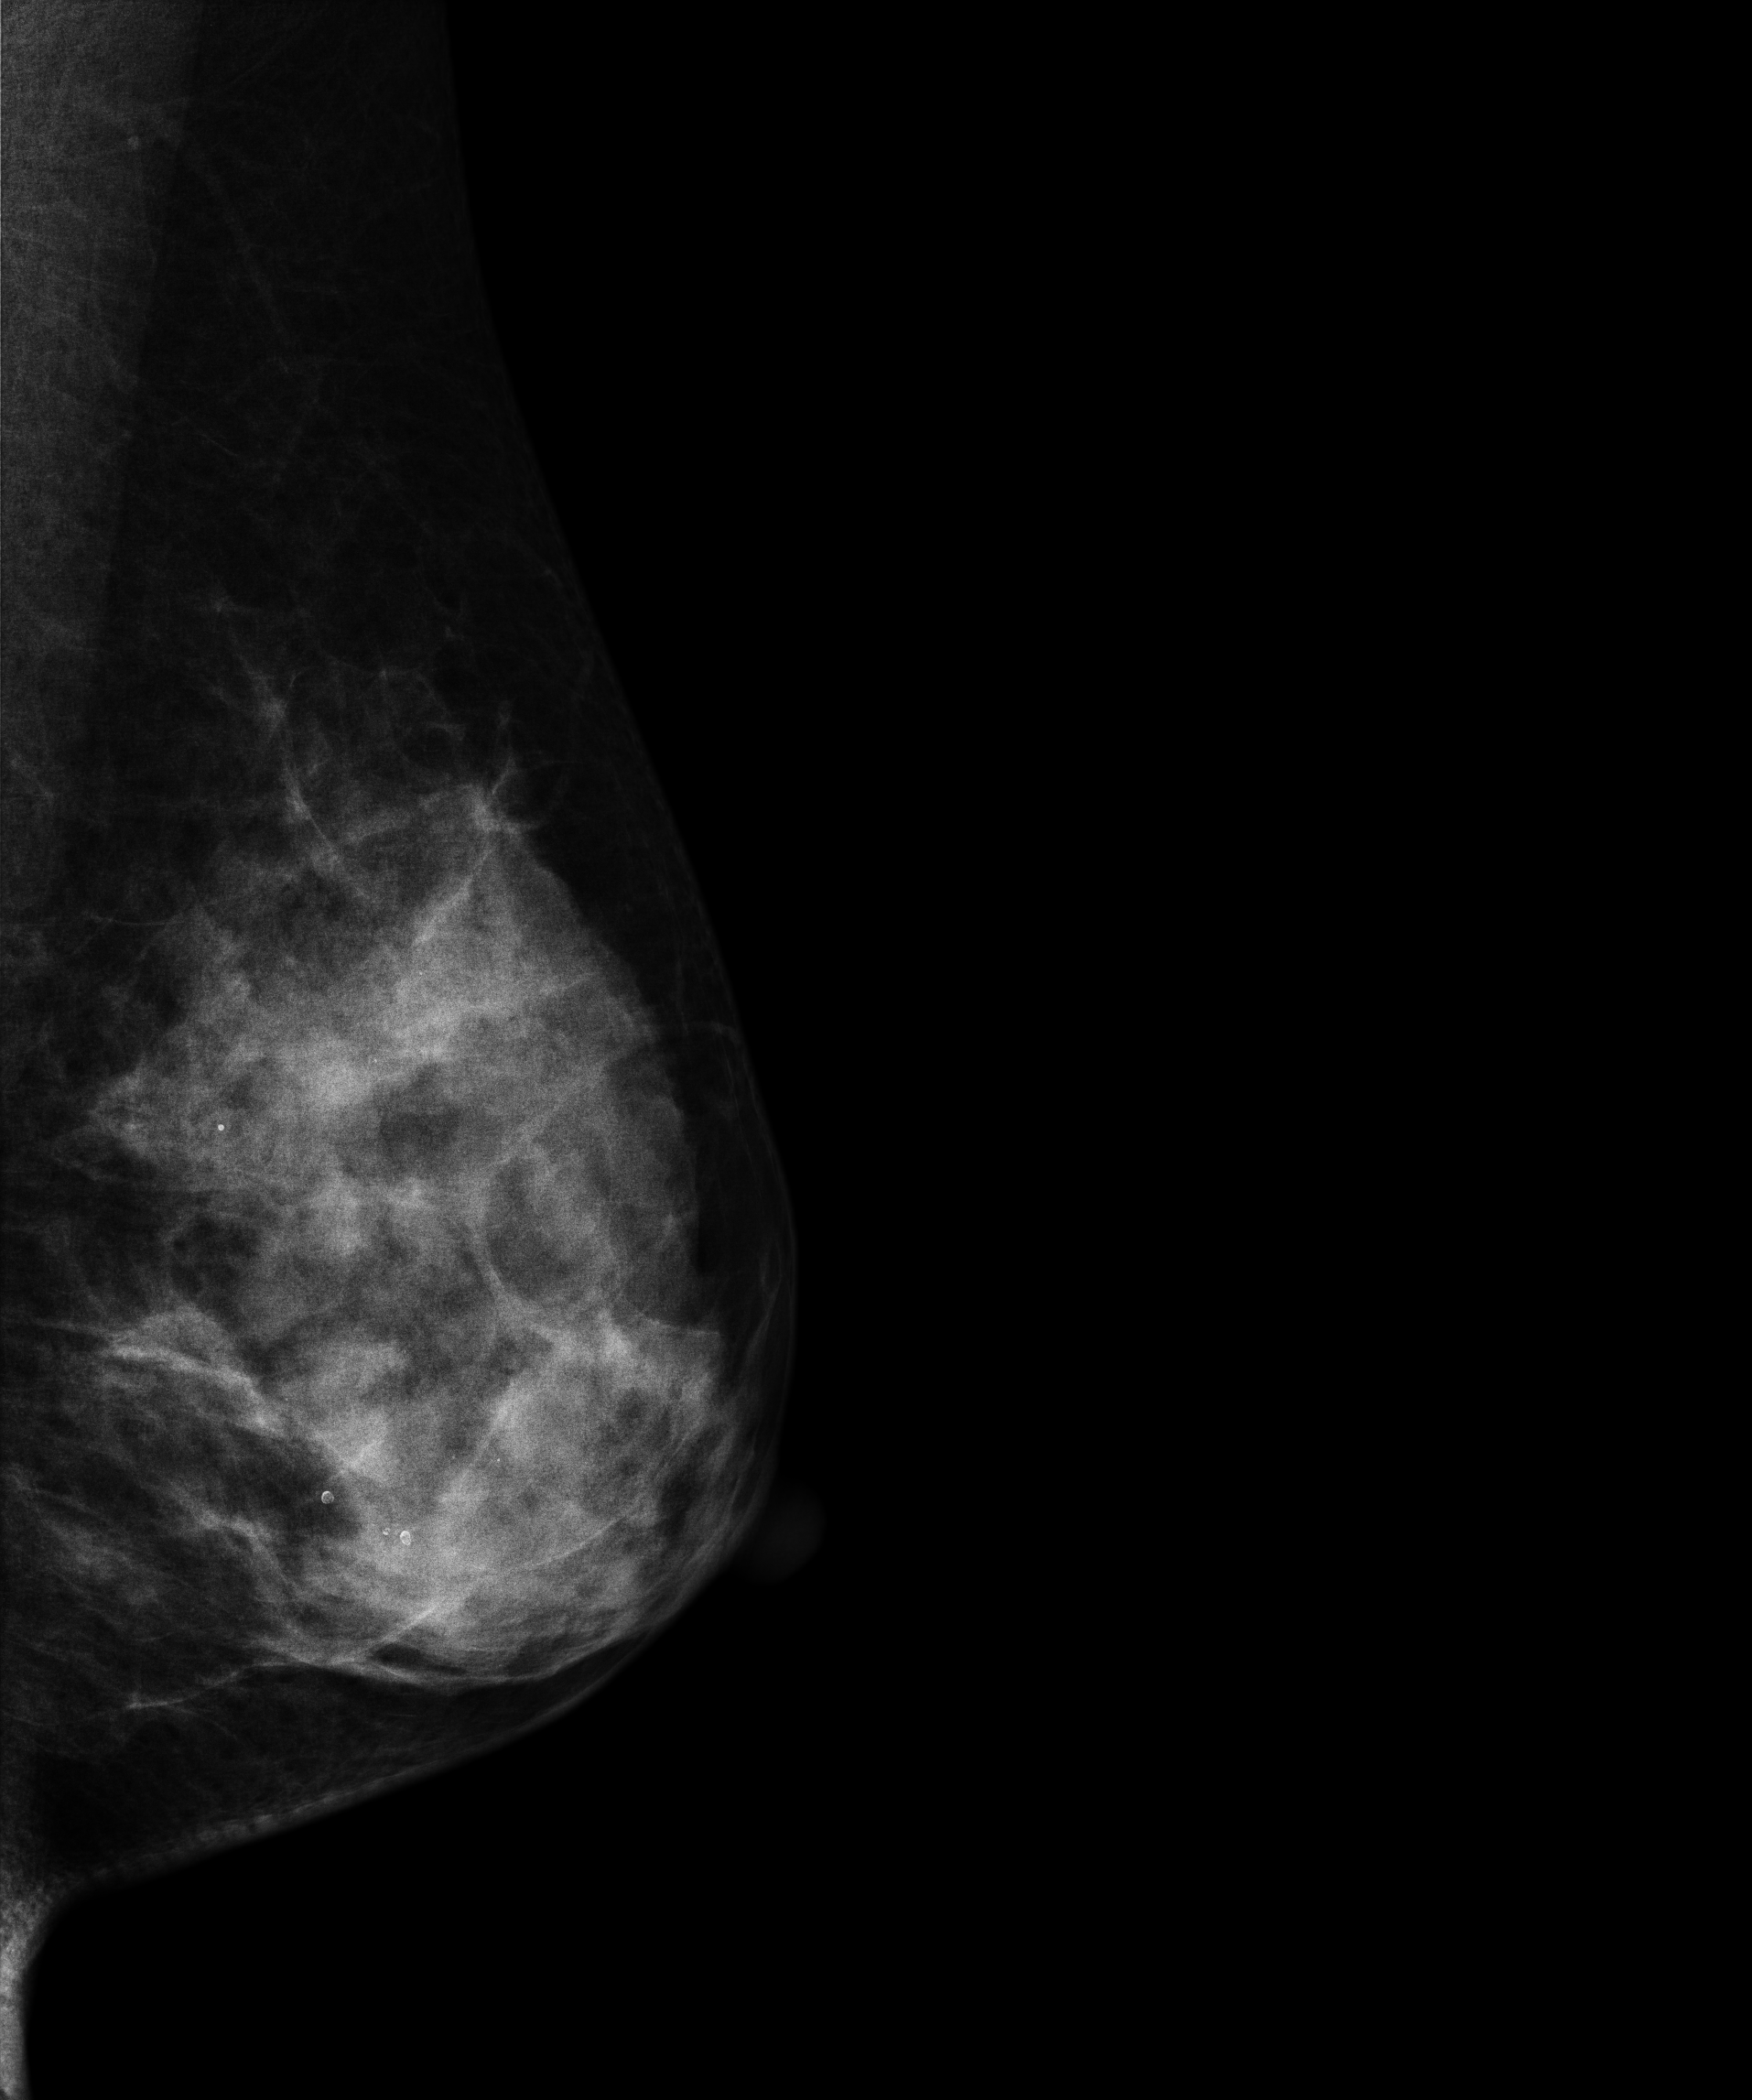
Mammogram, left breast, medio-lateral oblique view. 30 y/o patient.
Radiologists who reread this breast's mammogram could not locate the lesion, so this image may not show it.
This breast has a mass and calcifications, pathology-confirmed benign.